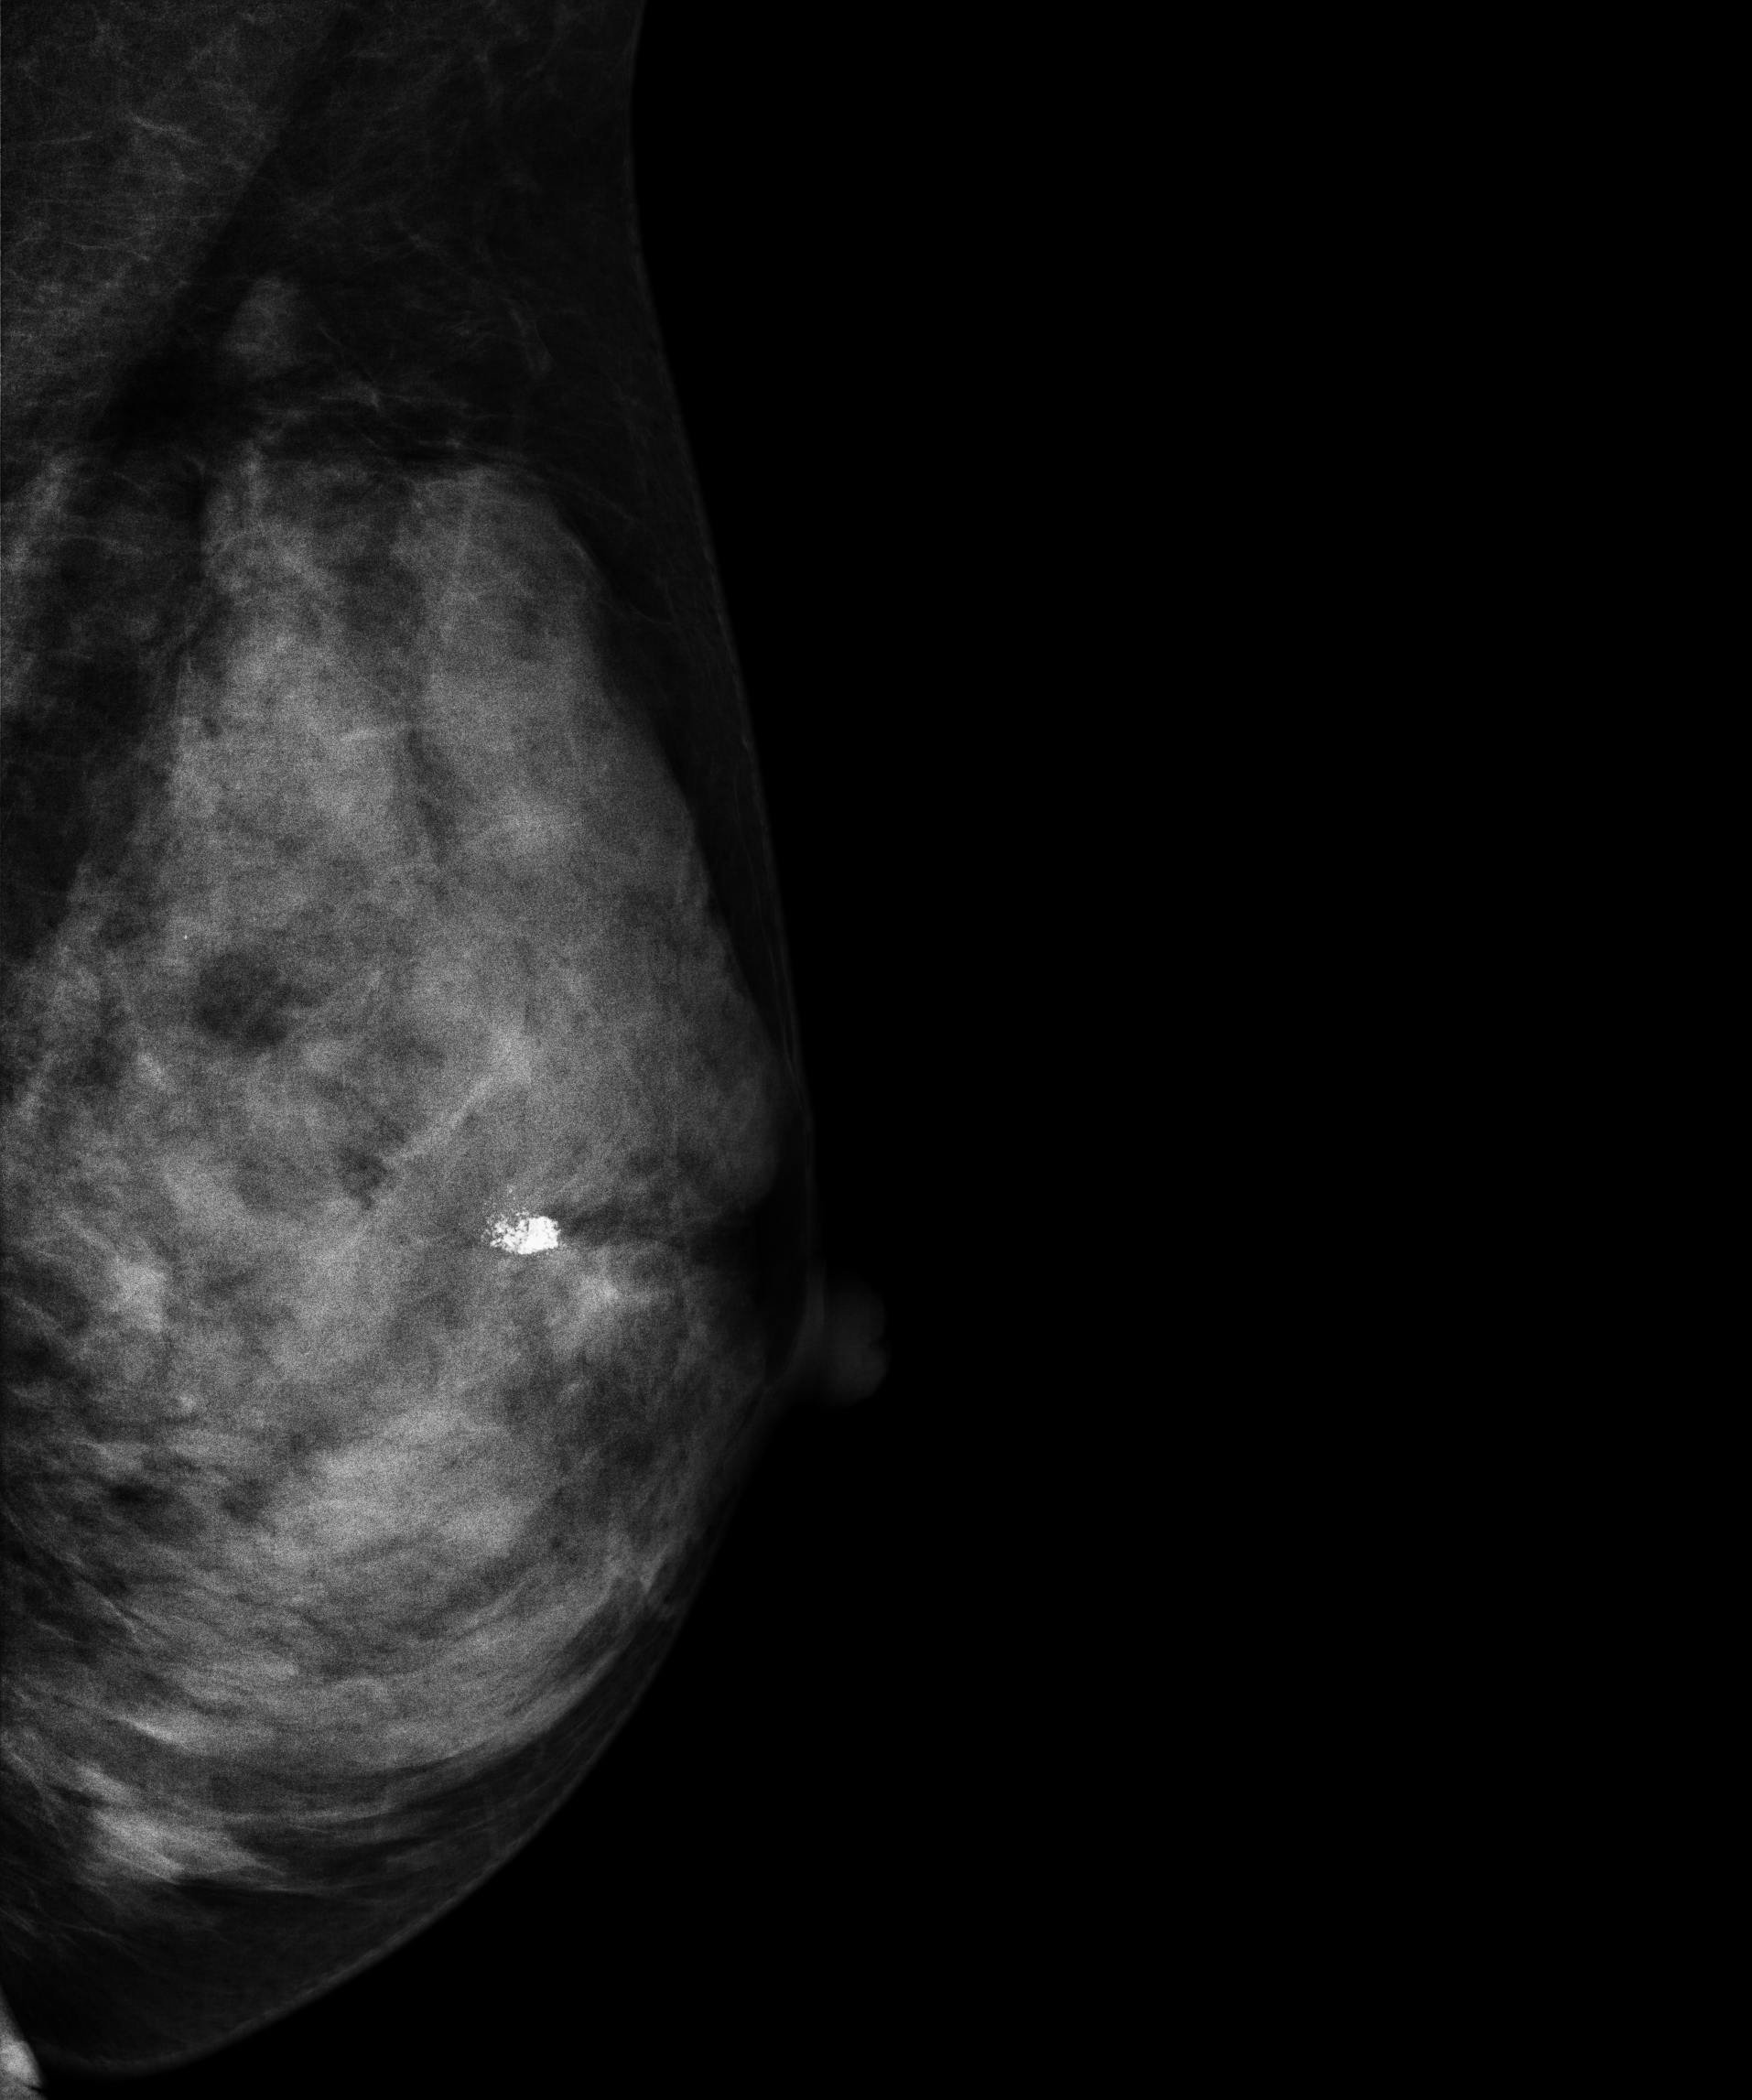
Digital mammography. Left breast, medio-lateral oblique projection. 45-year-old patient.
This breast has calcifications, histologically confirmed malignant. Molecular subtype: luminal B.